Right-breast mammogram, medio-lateral oblique. 59-year-old patient.
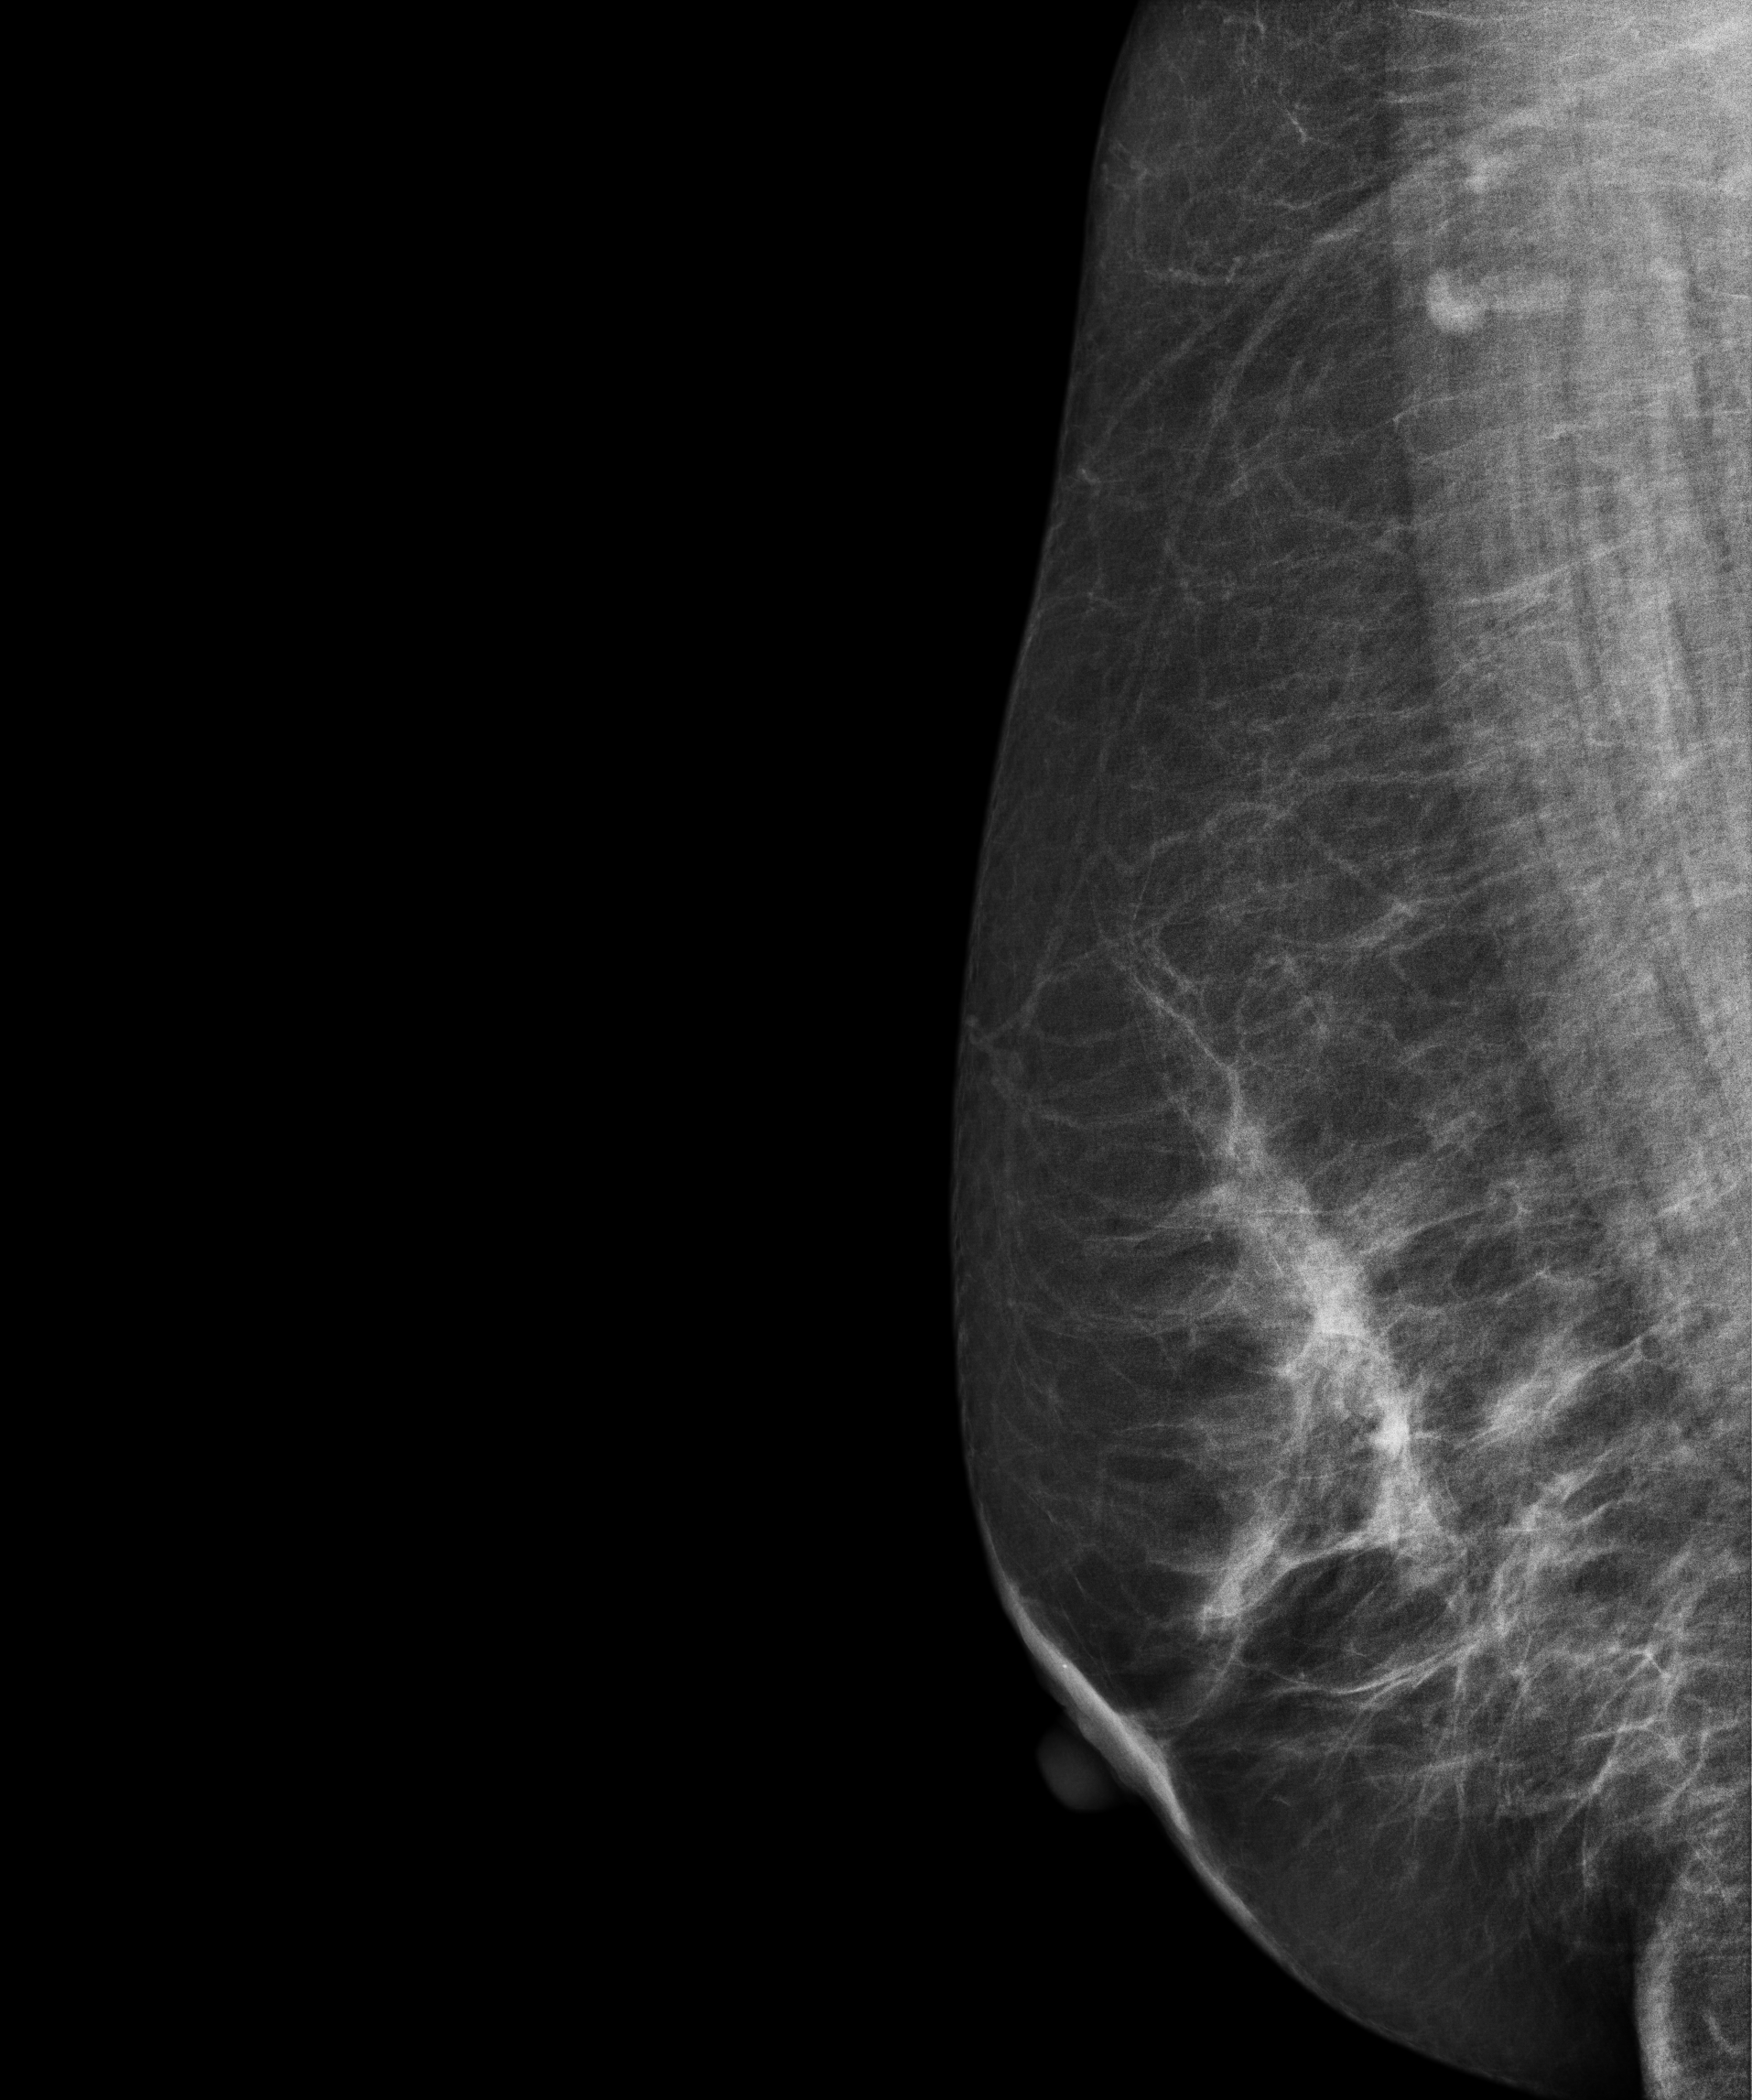
Contralateral breast — no documented abnormality on this side.